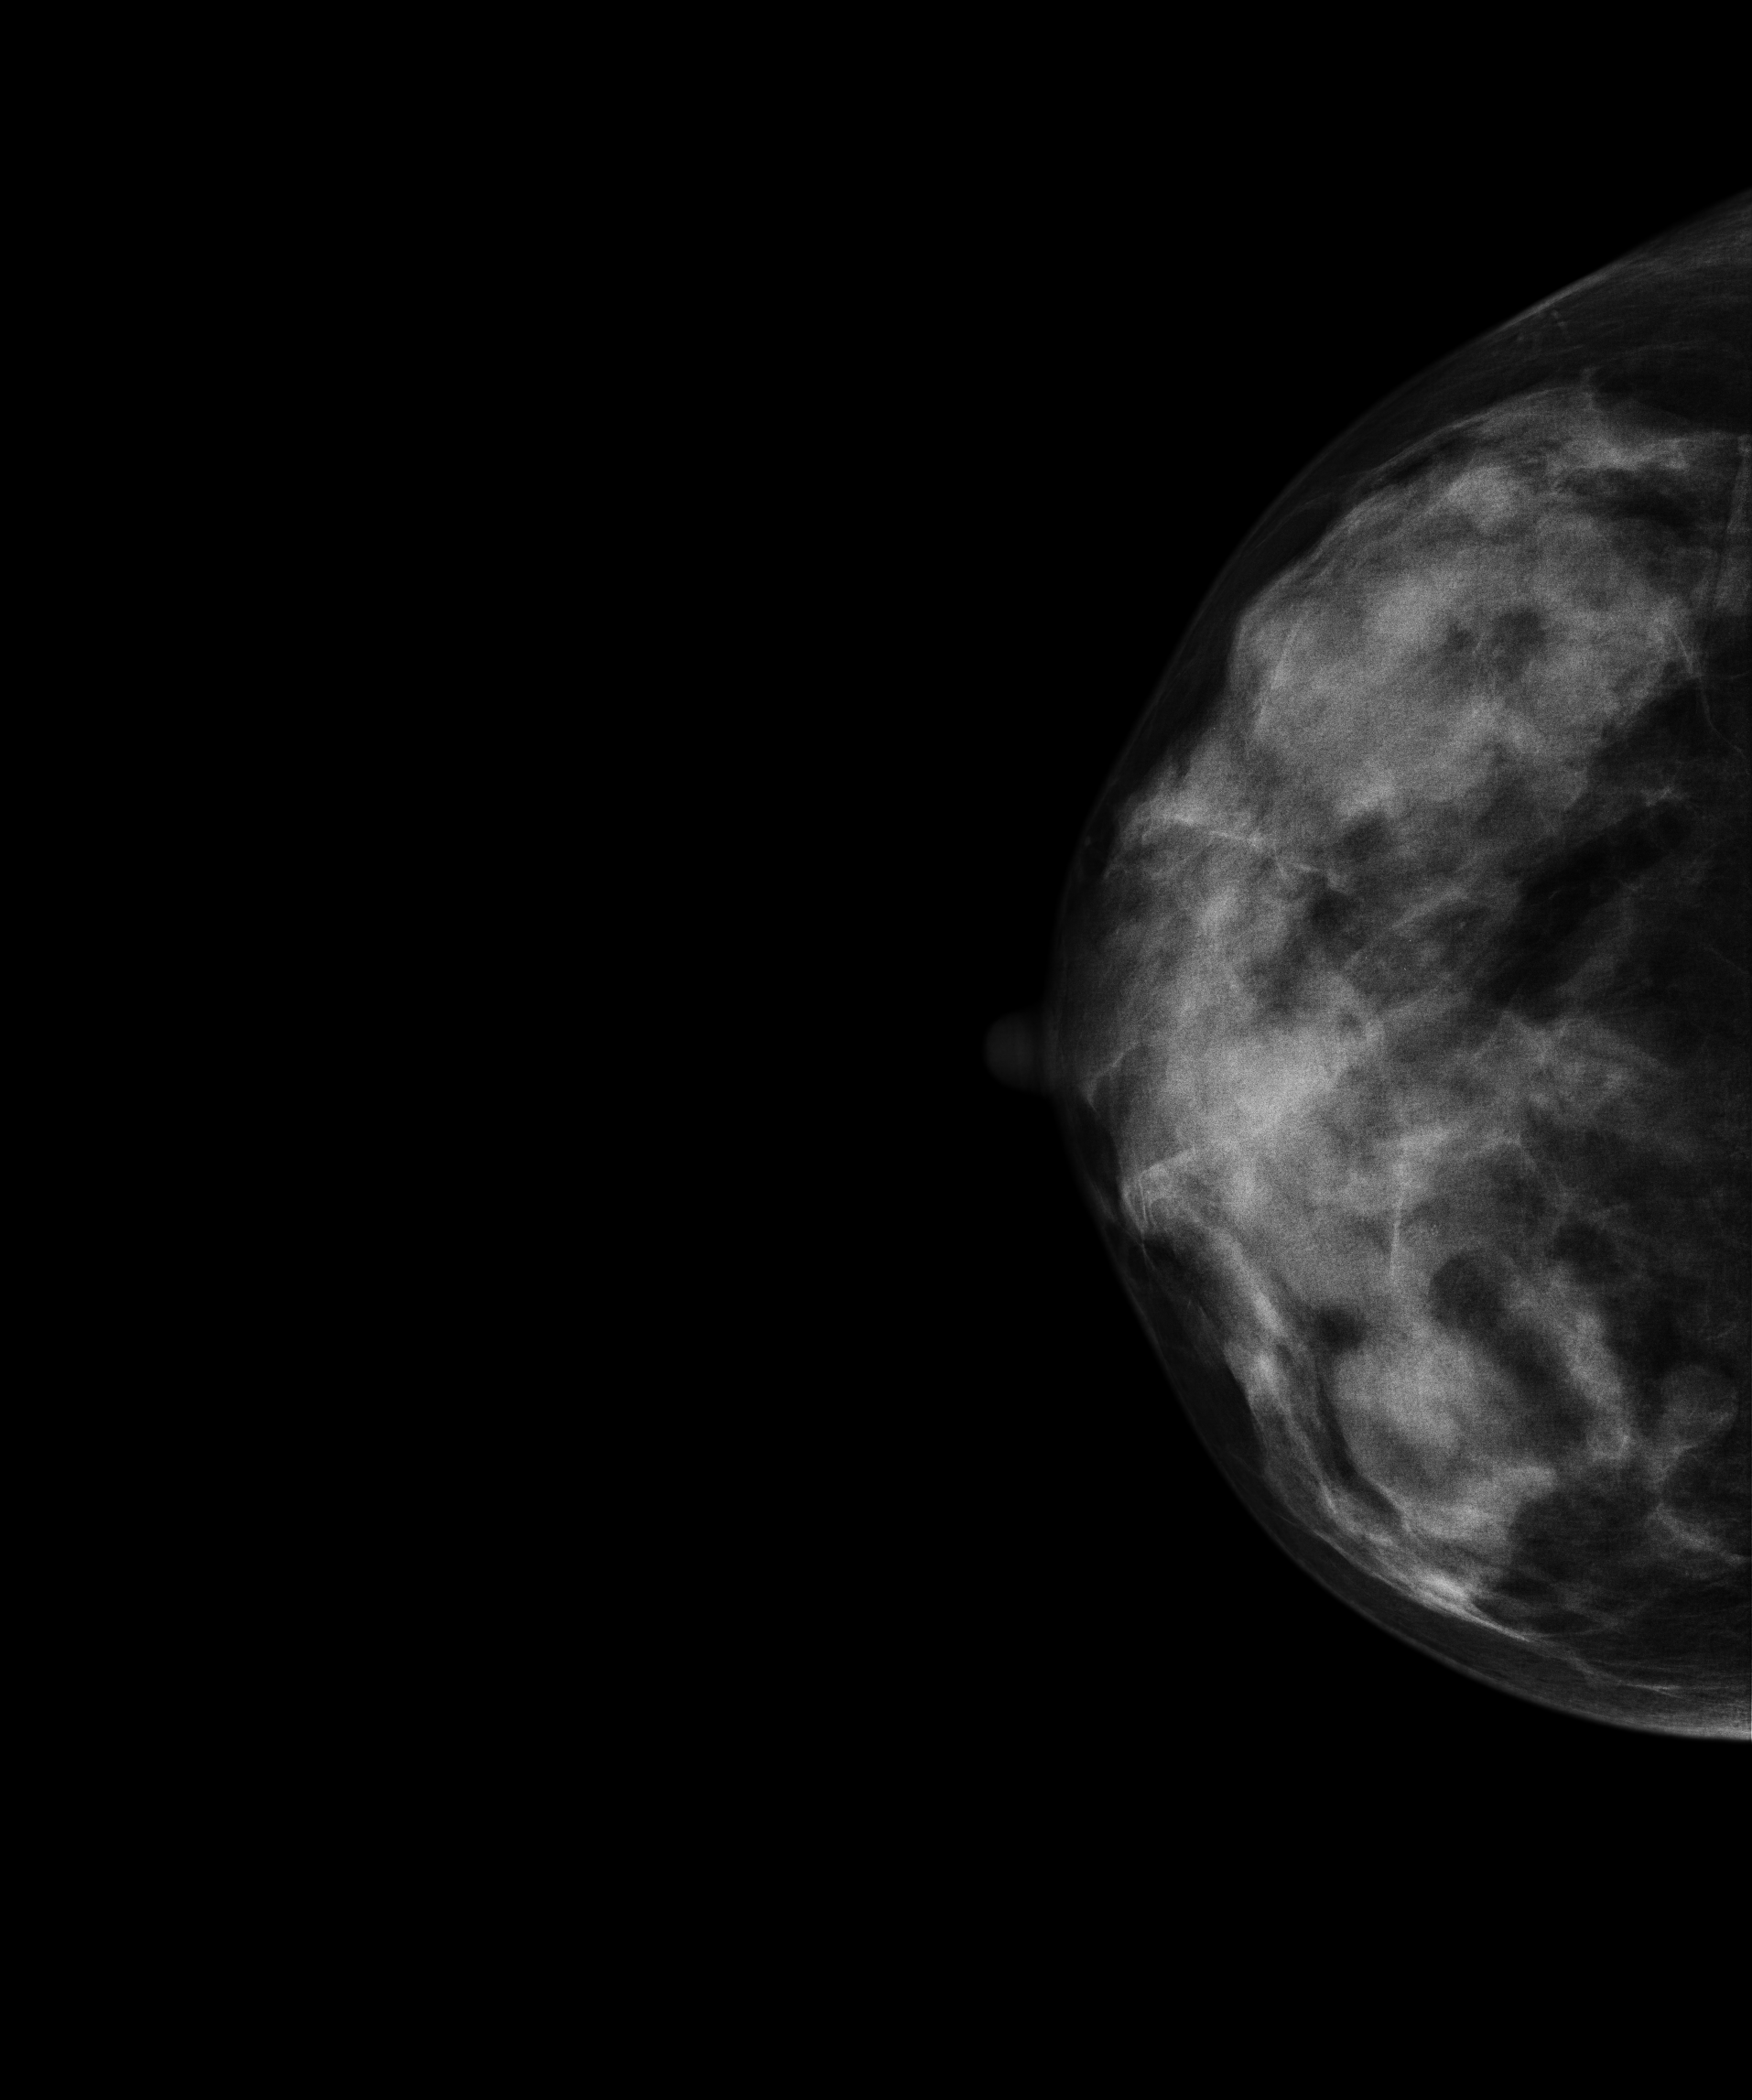
Right-breast mammogram, CC. Patient age 37.
This breast has a mass, biopsy-confirmed benign.